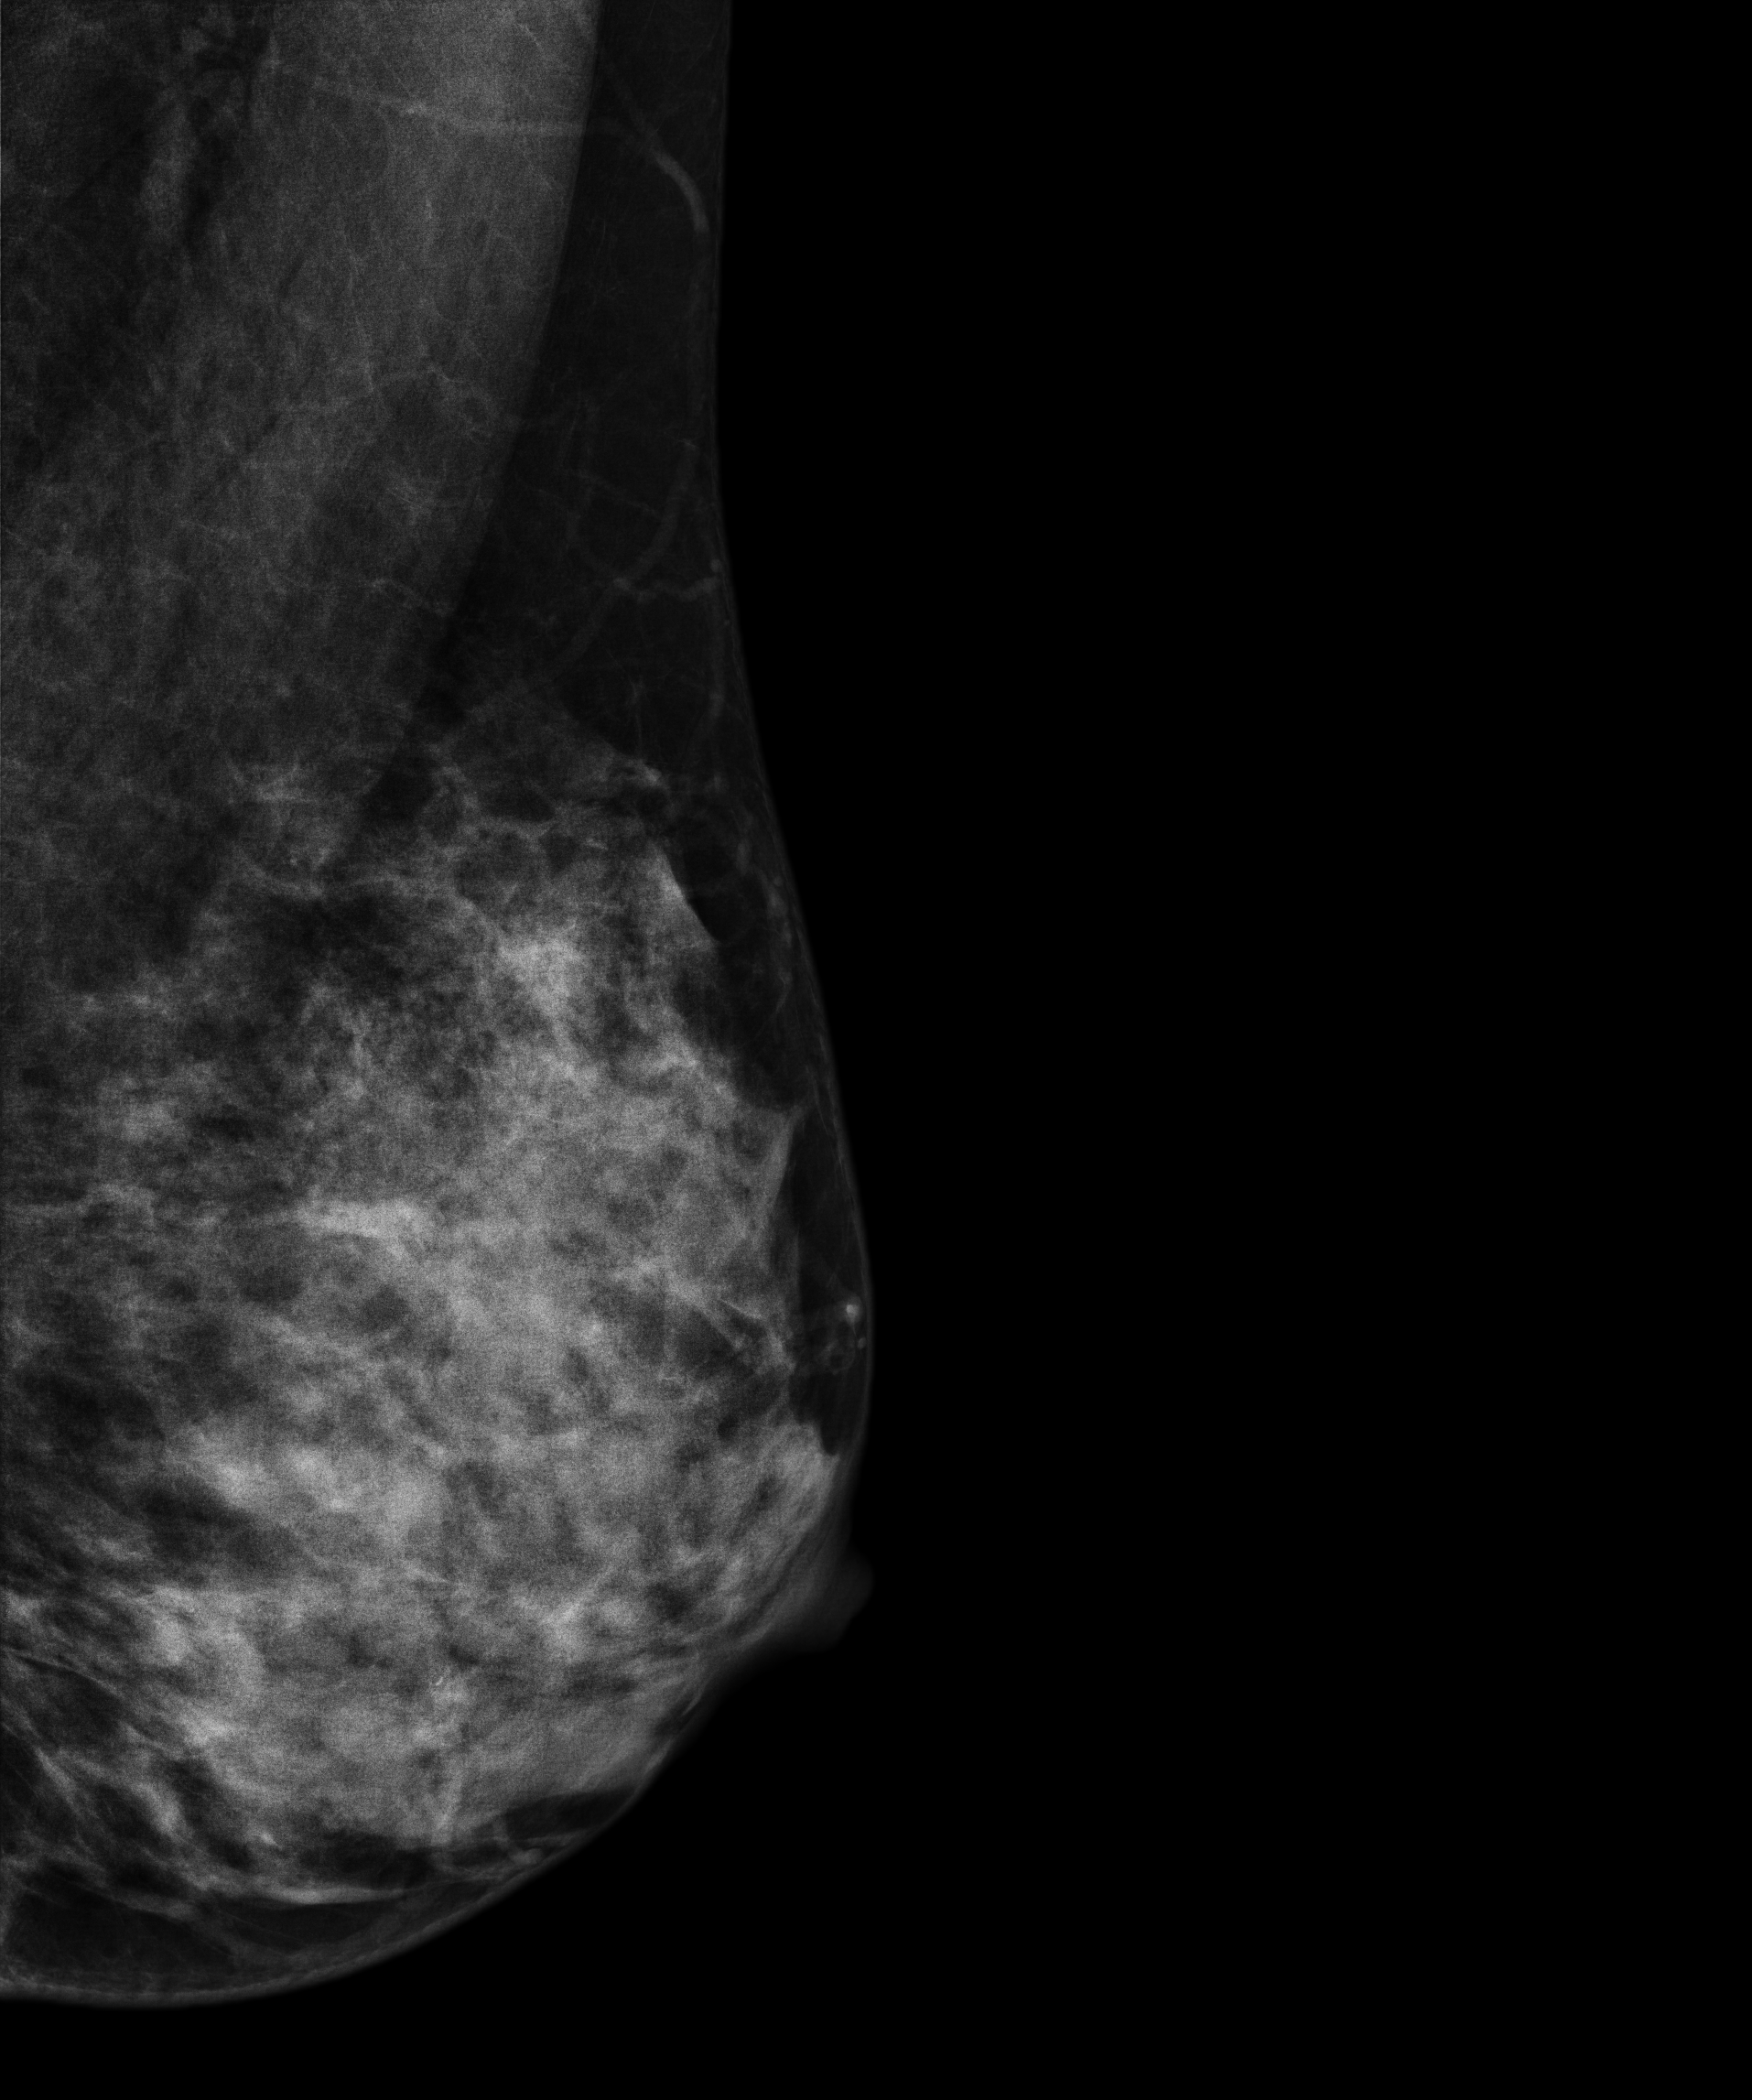
Digital mammography. Left breast, medio-lateral oblique projection. 35 y/o patient.
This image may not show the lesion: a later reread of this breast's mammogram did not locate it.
This breast has a mass, biopsy-proven benign.